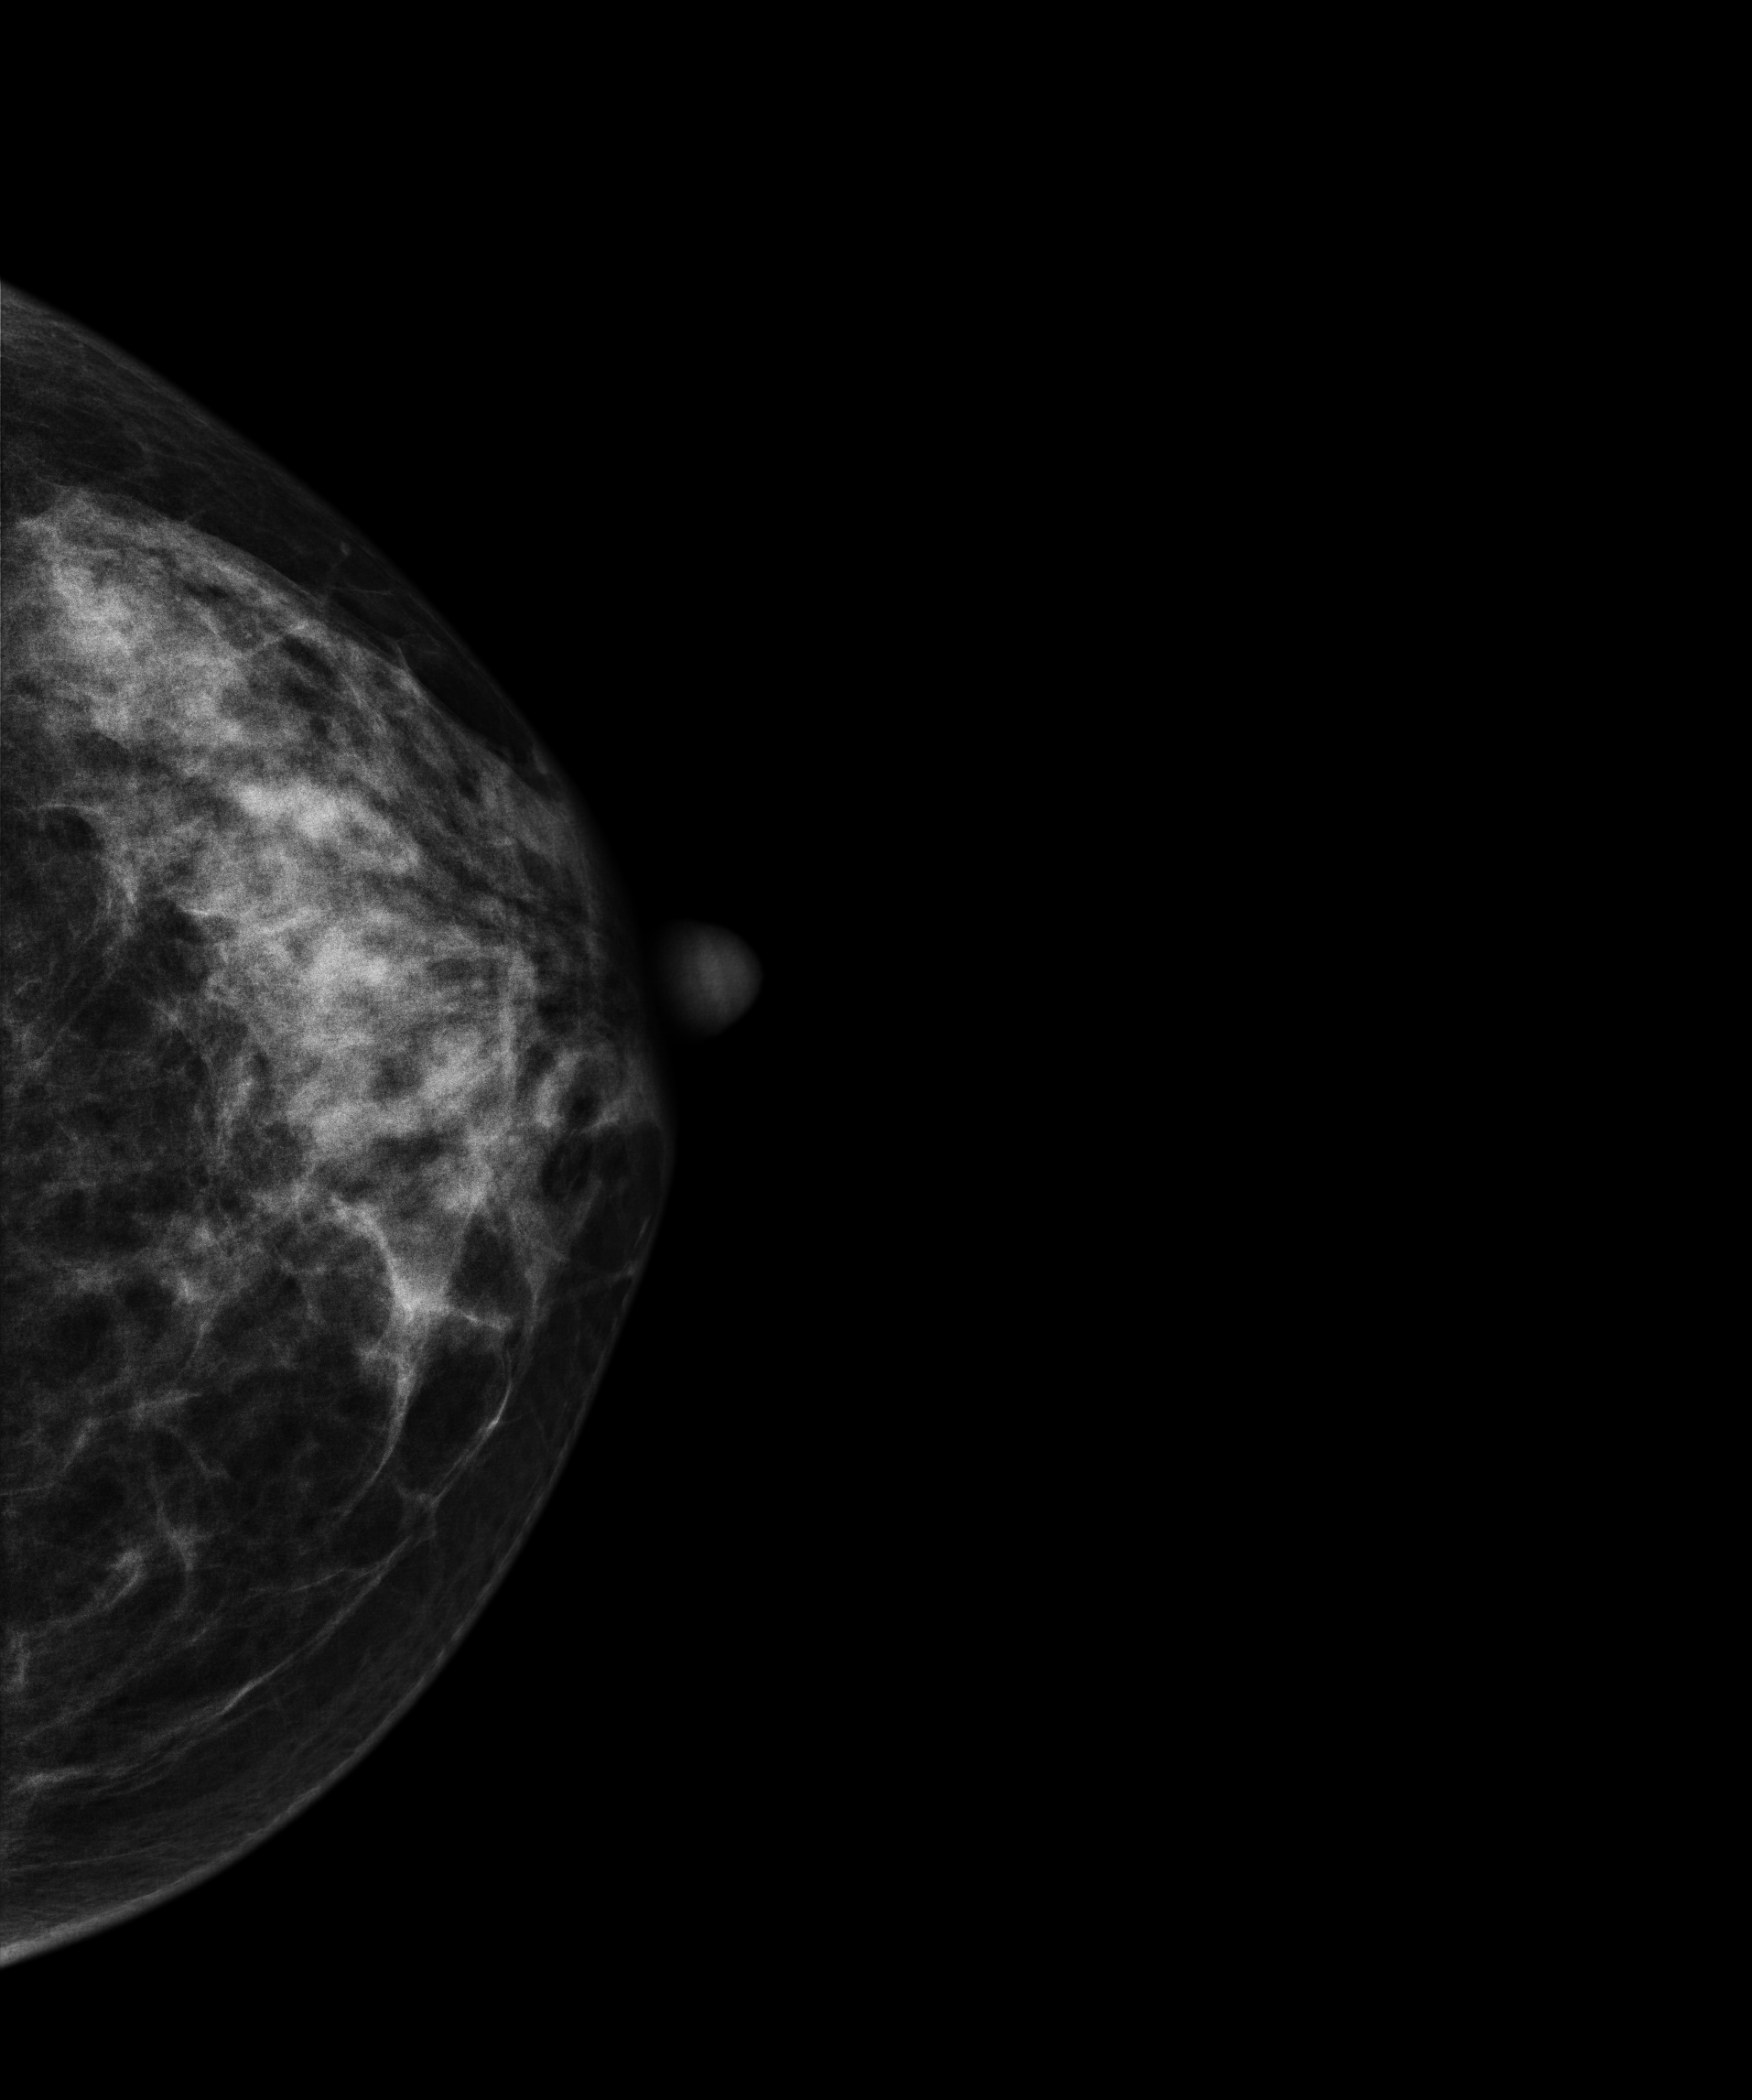
Mammogram, left breast, CC view. 38-year-old patient.
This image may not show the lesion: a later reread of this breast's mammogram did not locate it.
This breast has a mass, pathology-confirmed benign.